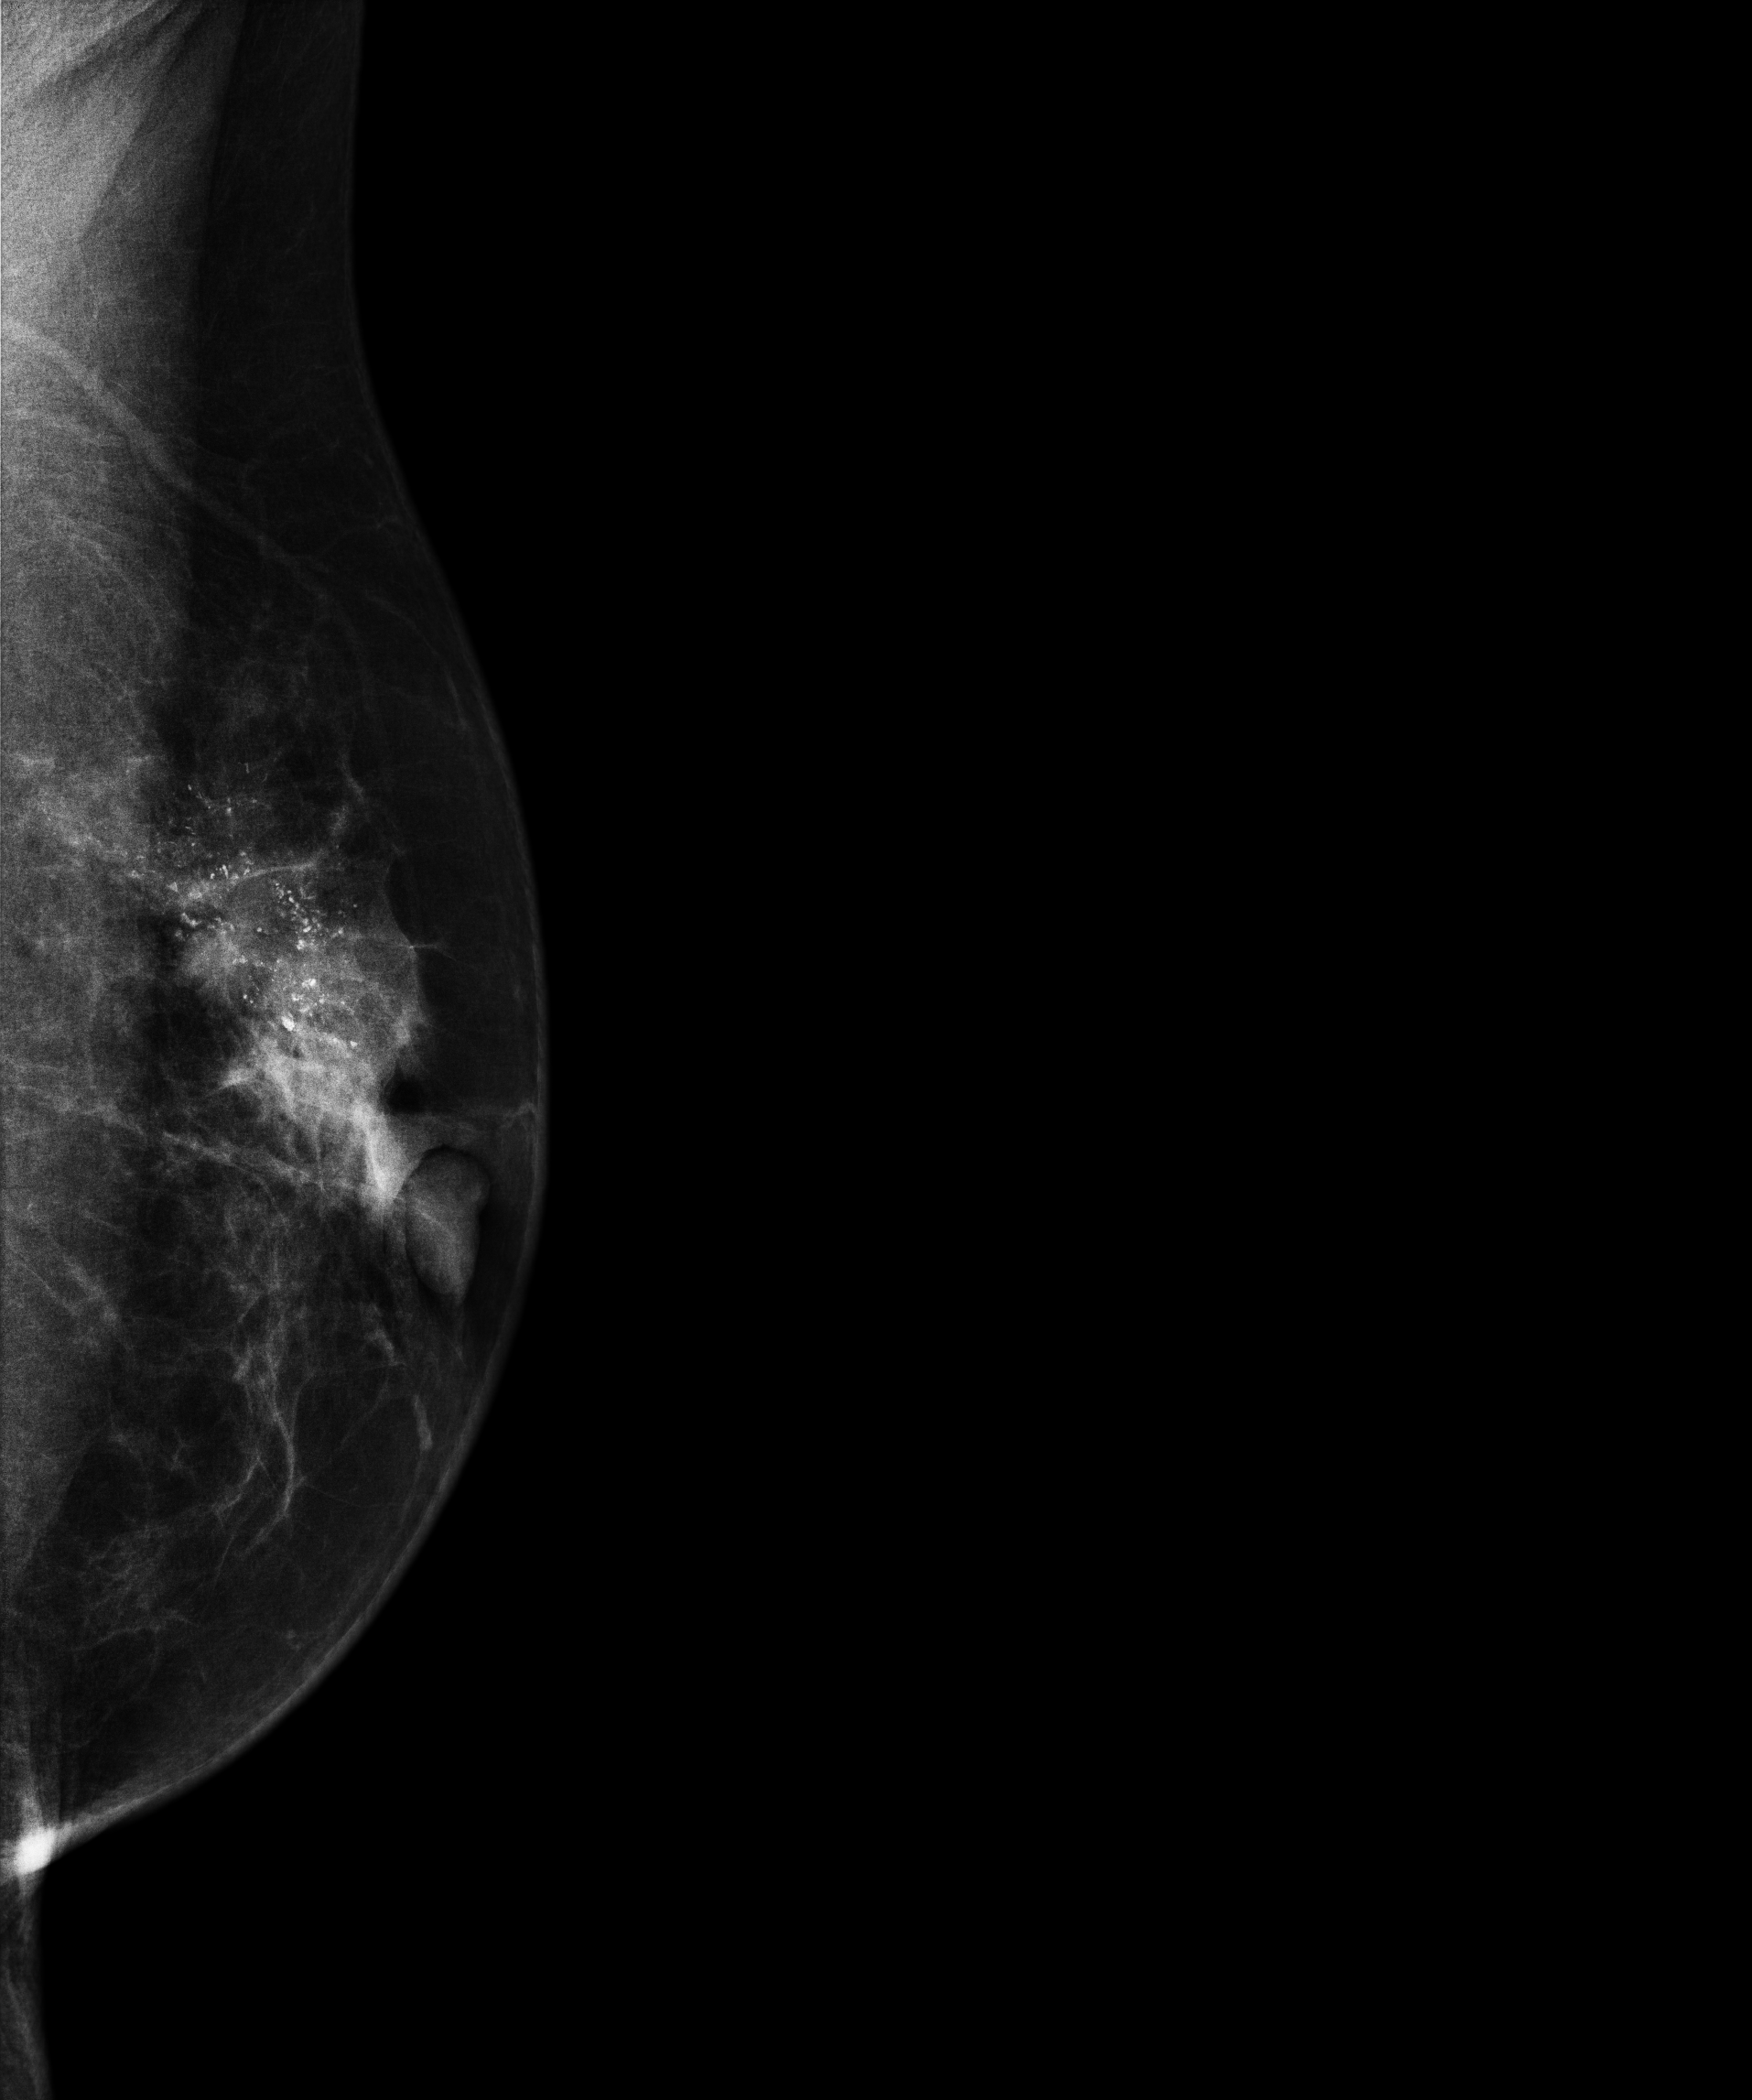
Medio-lateral oblique mammogram of the left breast. Patient age 61.
This breast has a mass and calcifications, pathology-confirmed malignant. Molecular subtype: luminal B.